Right-breast mammogram, CC. Patient age 42.
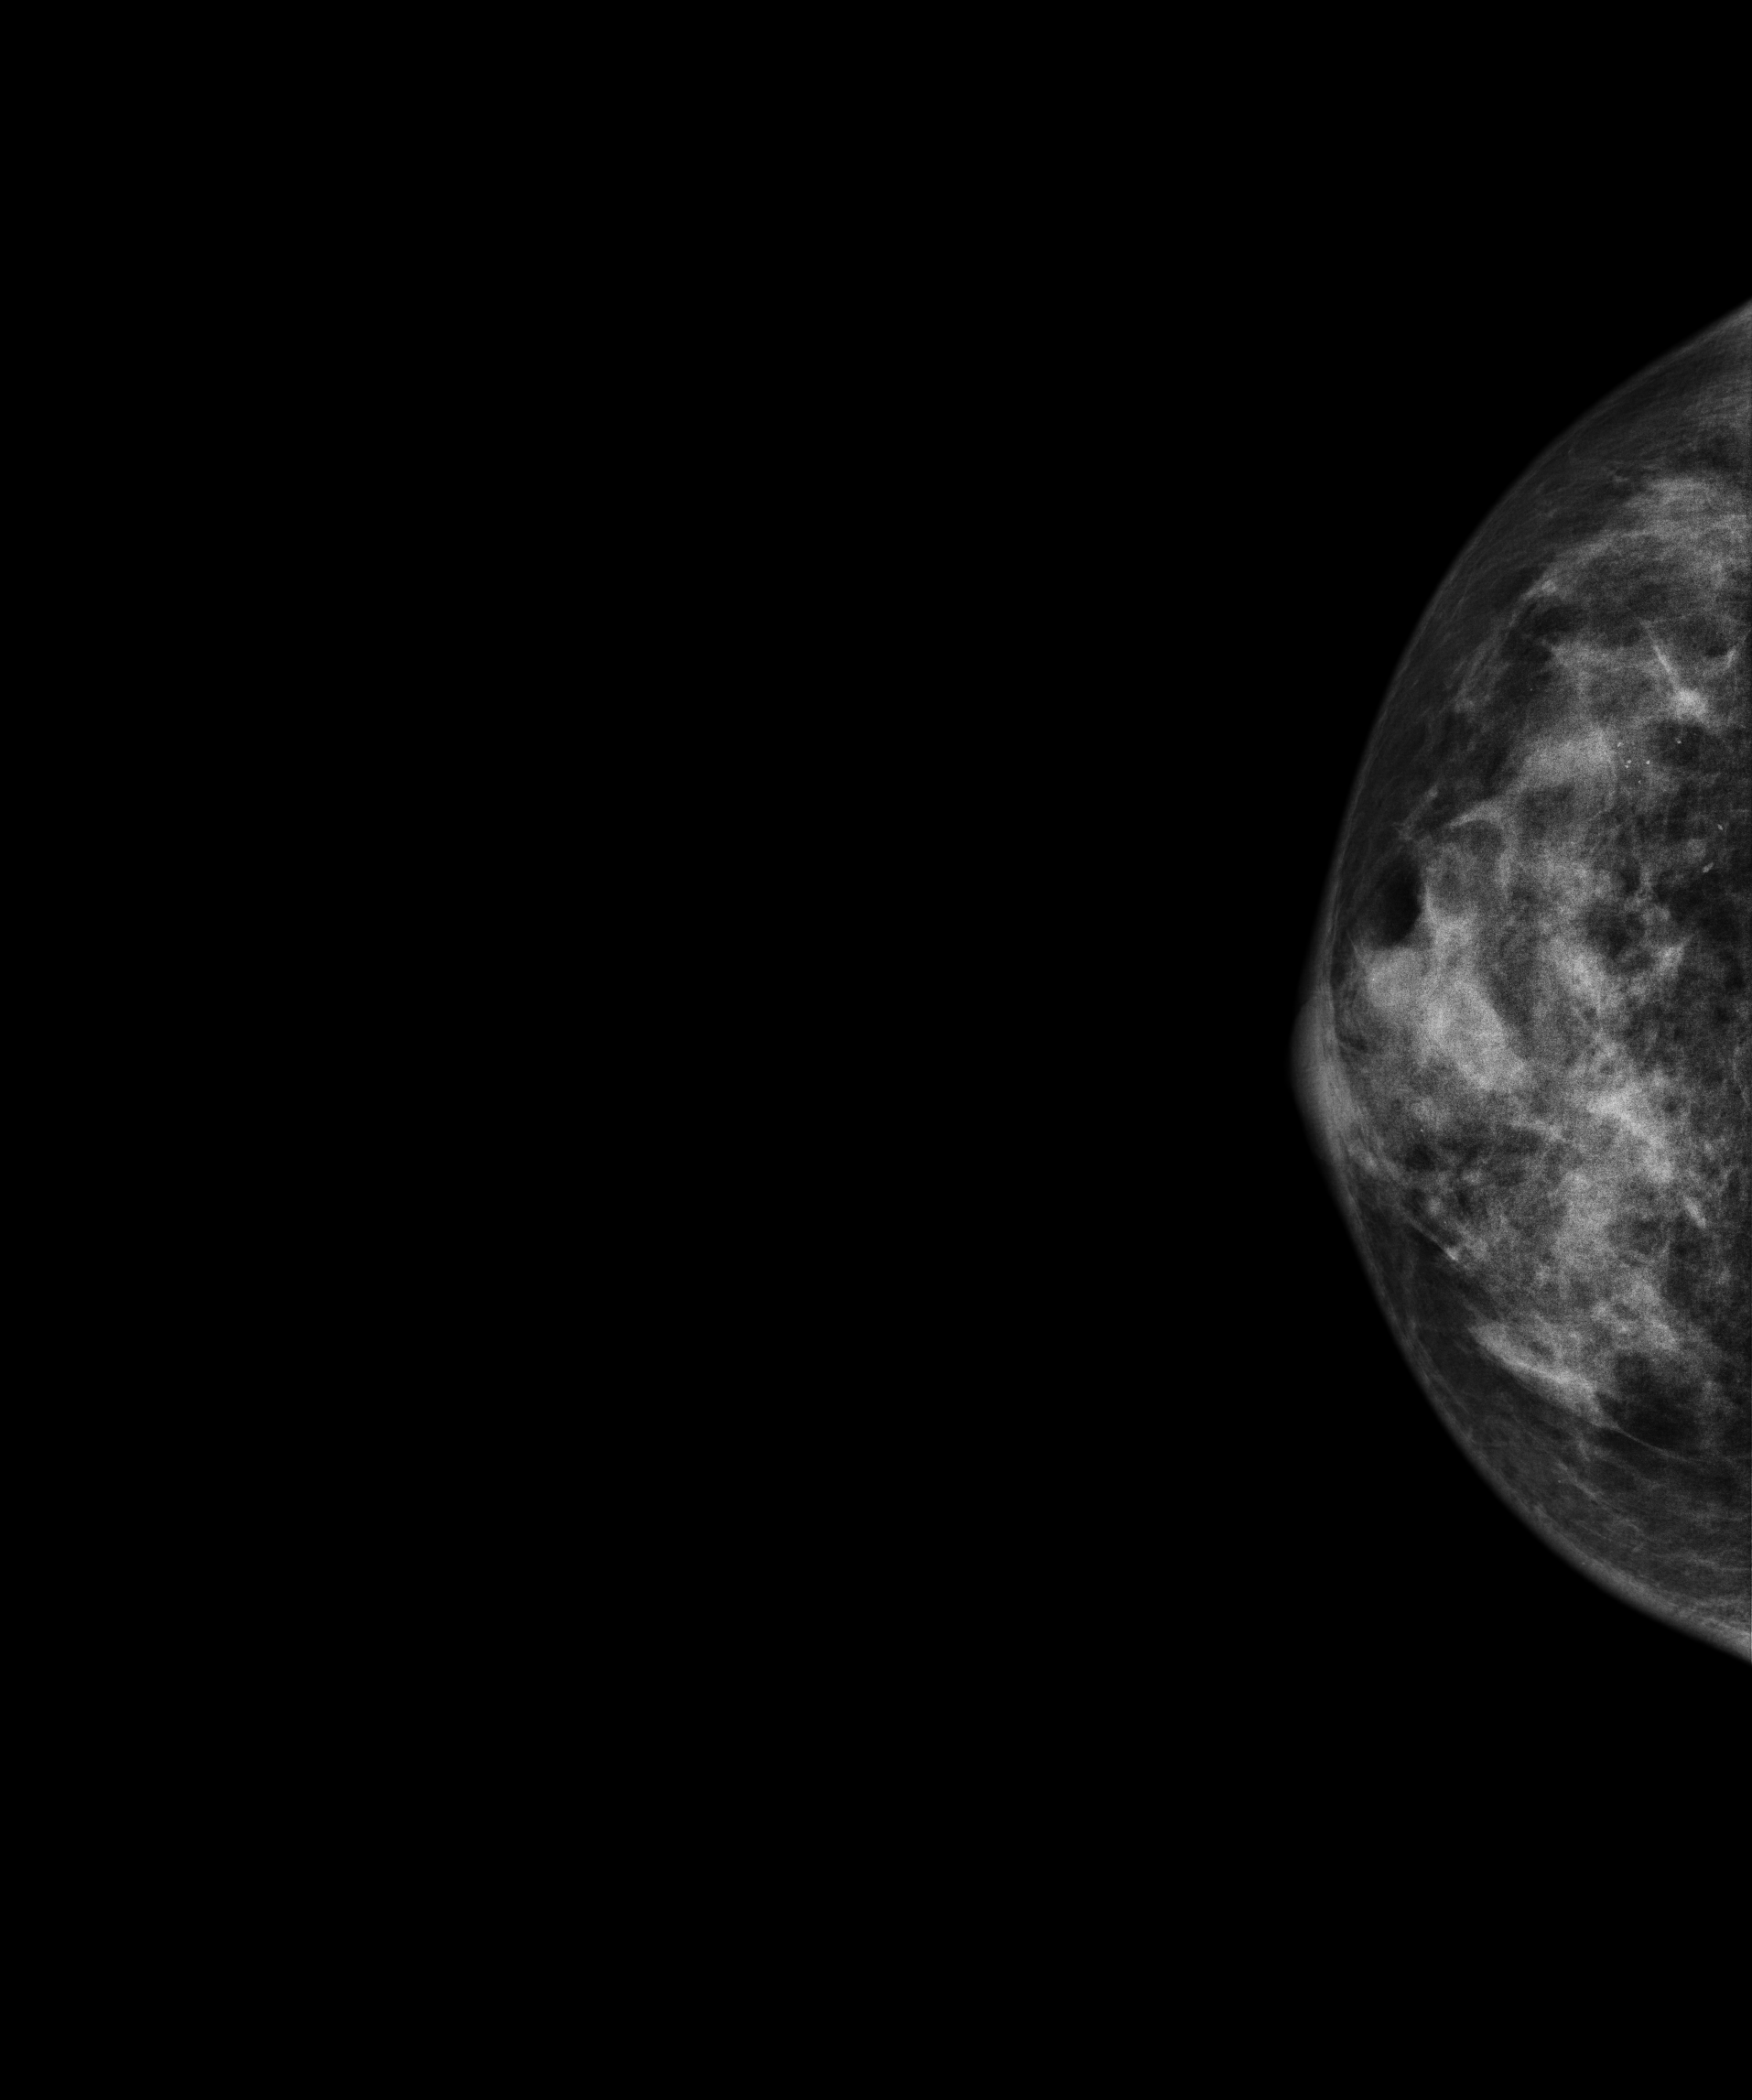
This breast has calcifications, biopsy-proven malignant.